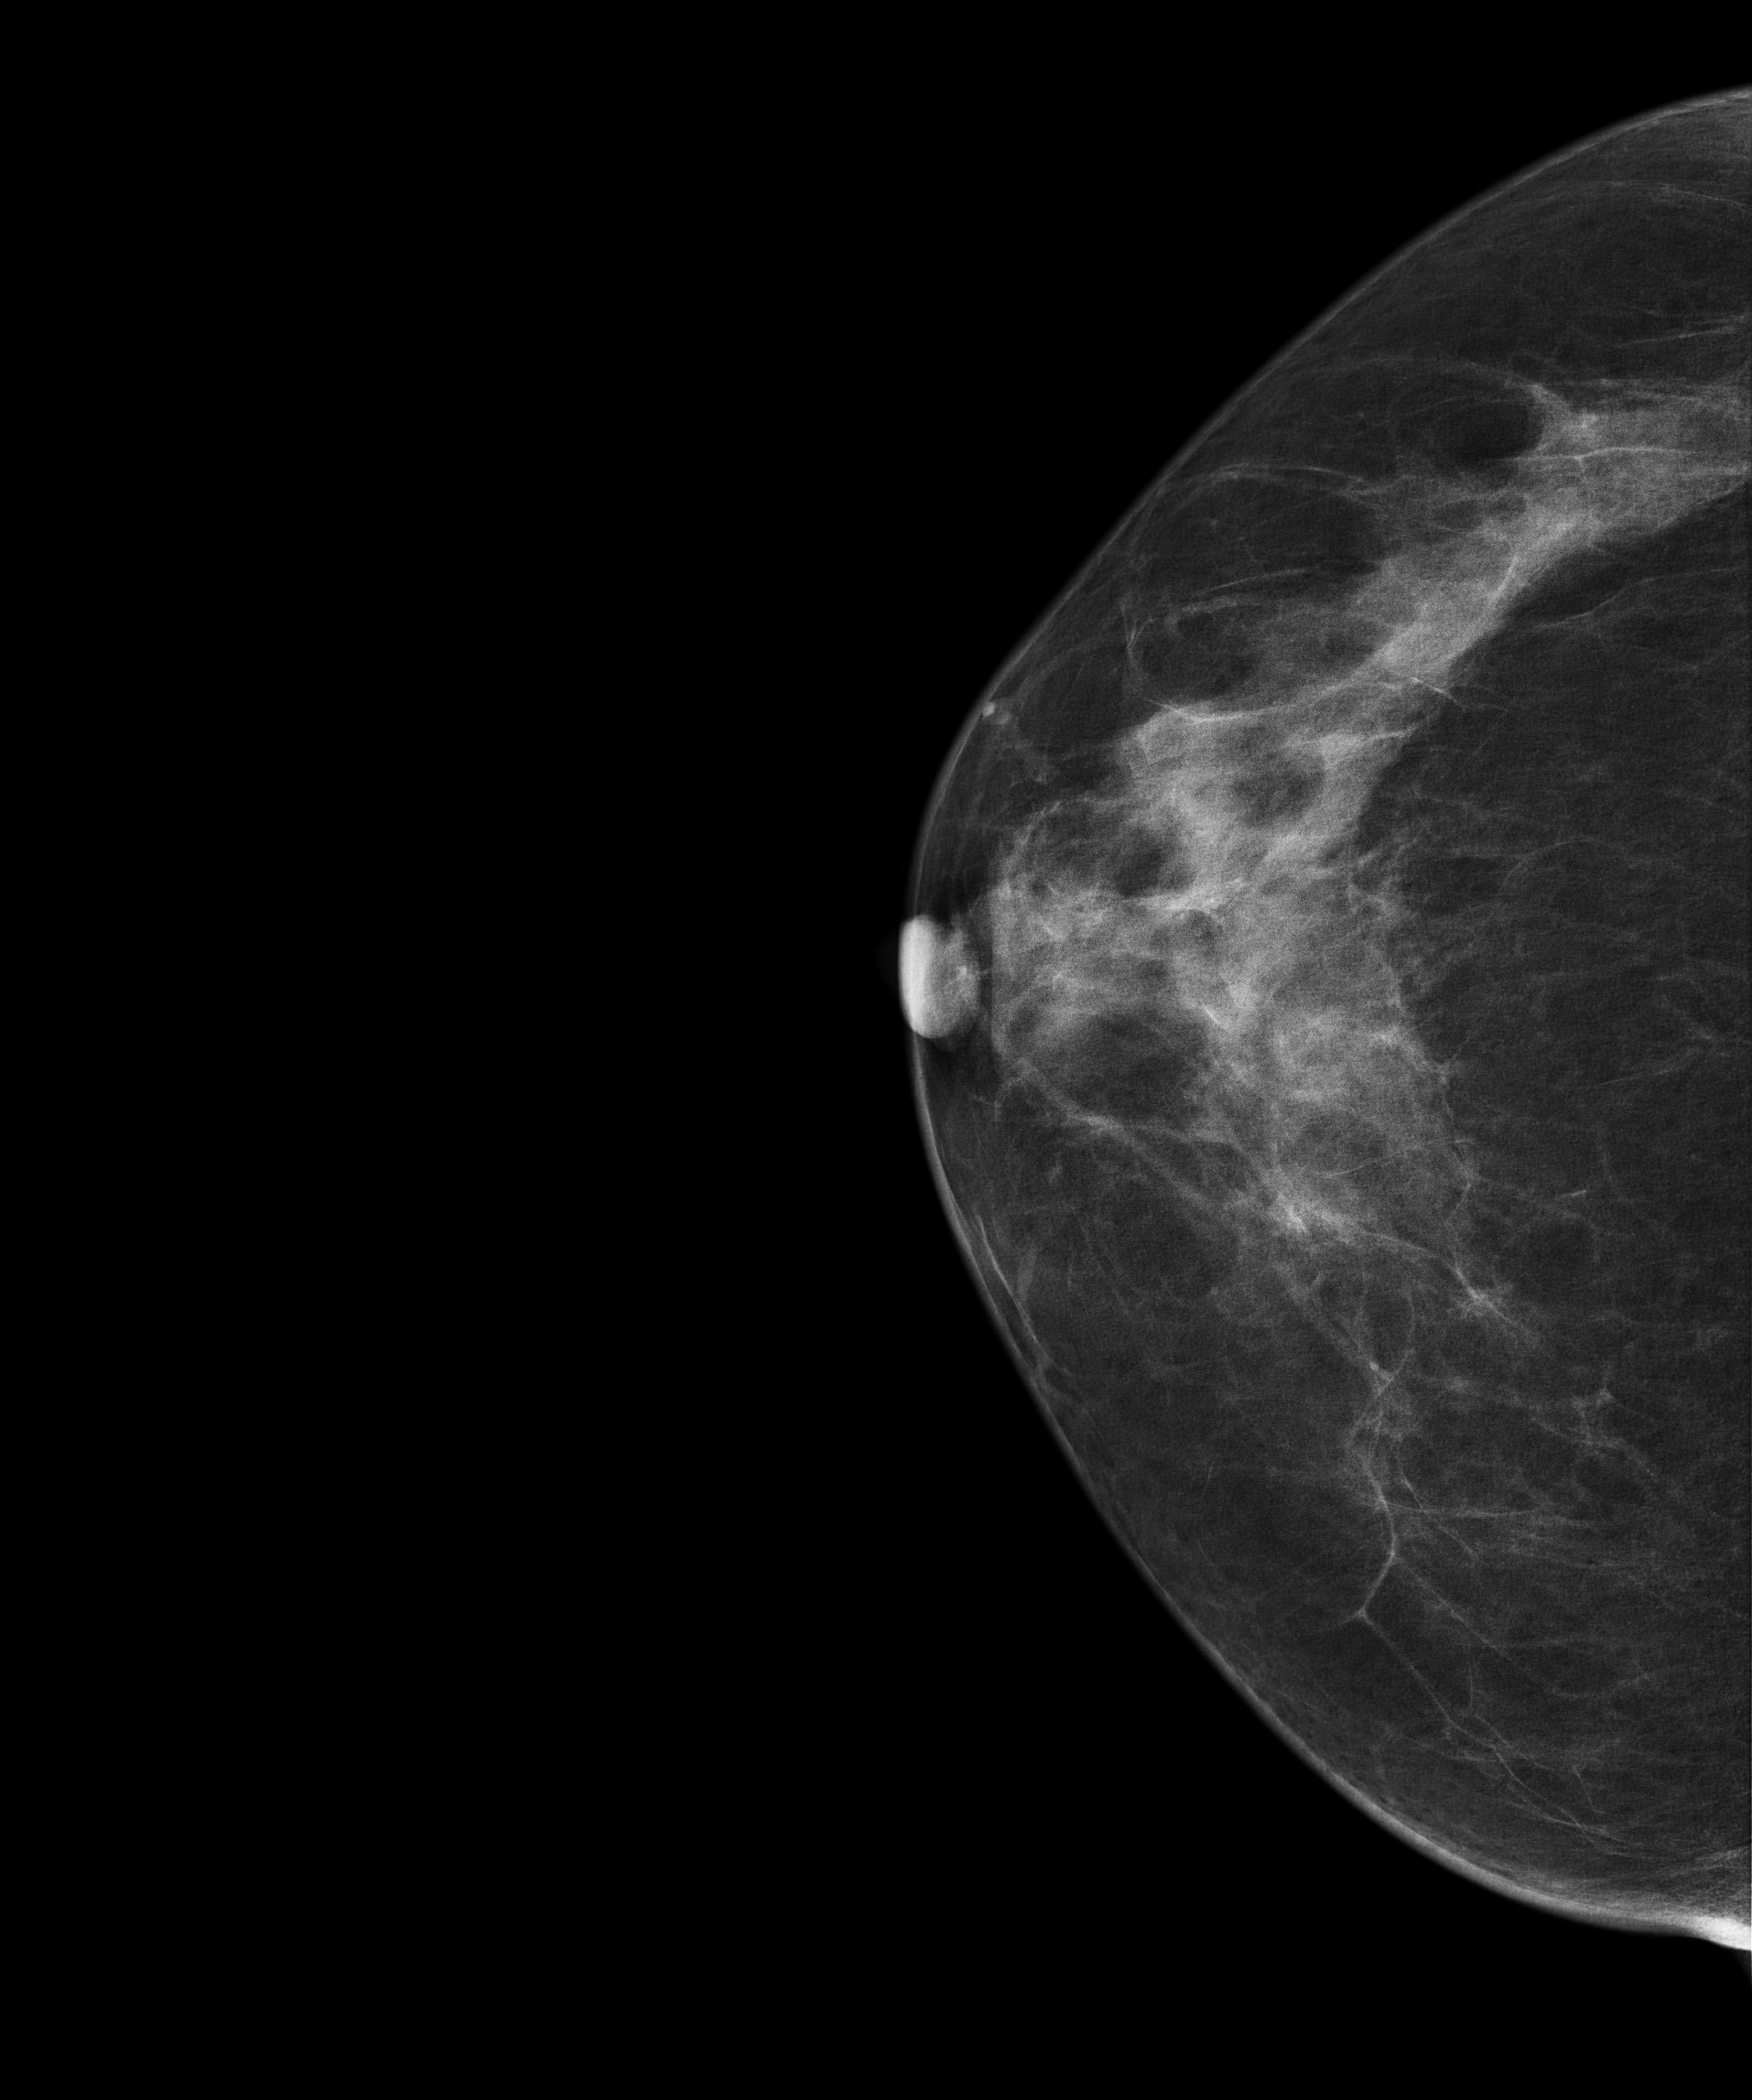
CC mammogram of the right breast. 56-year-old patient.
Contralateral breast — no documented abnormality on this side.